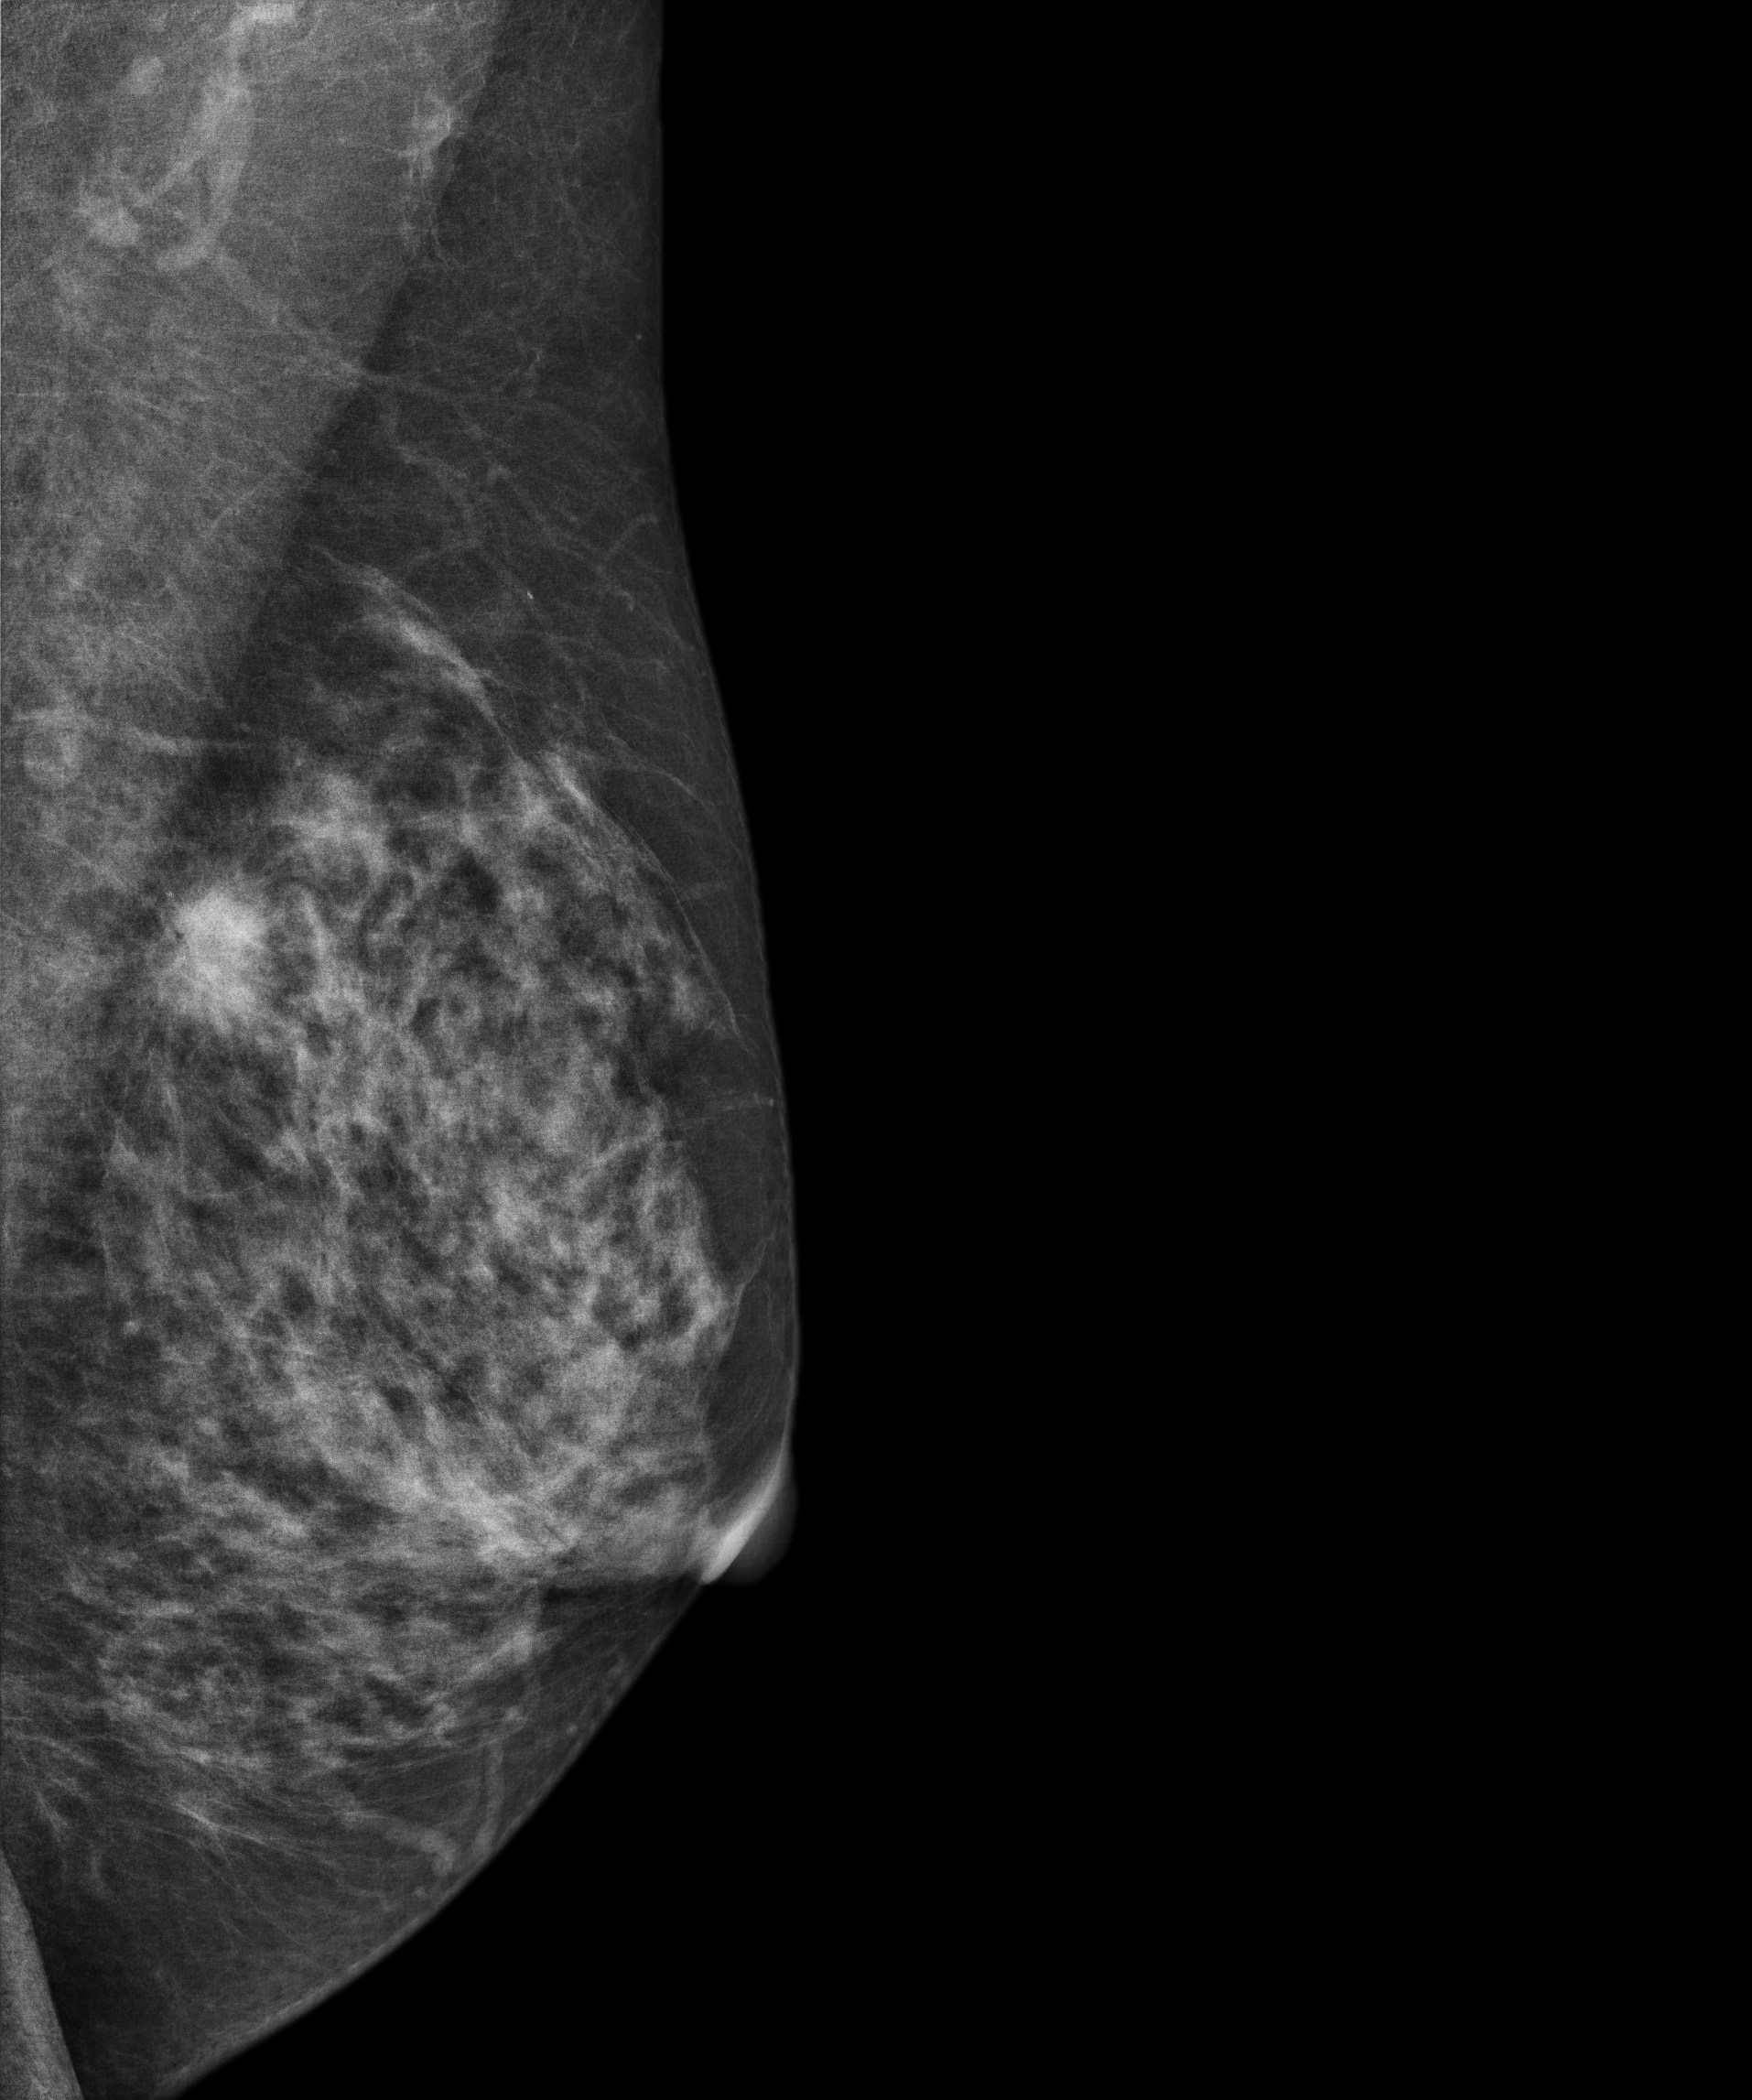
Digital mammography. Left breast, MLO projection. Patient age 63.
This breast has a mass, histologically confirmed malignant.